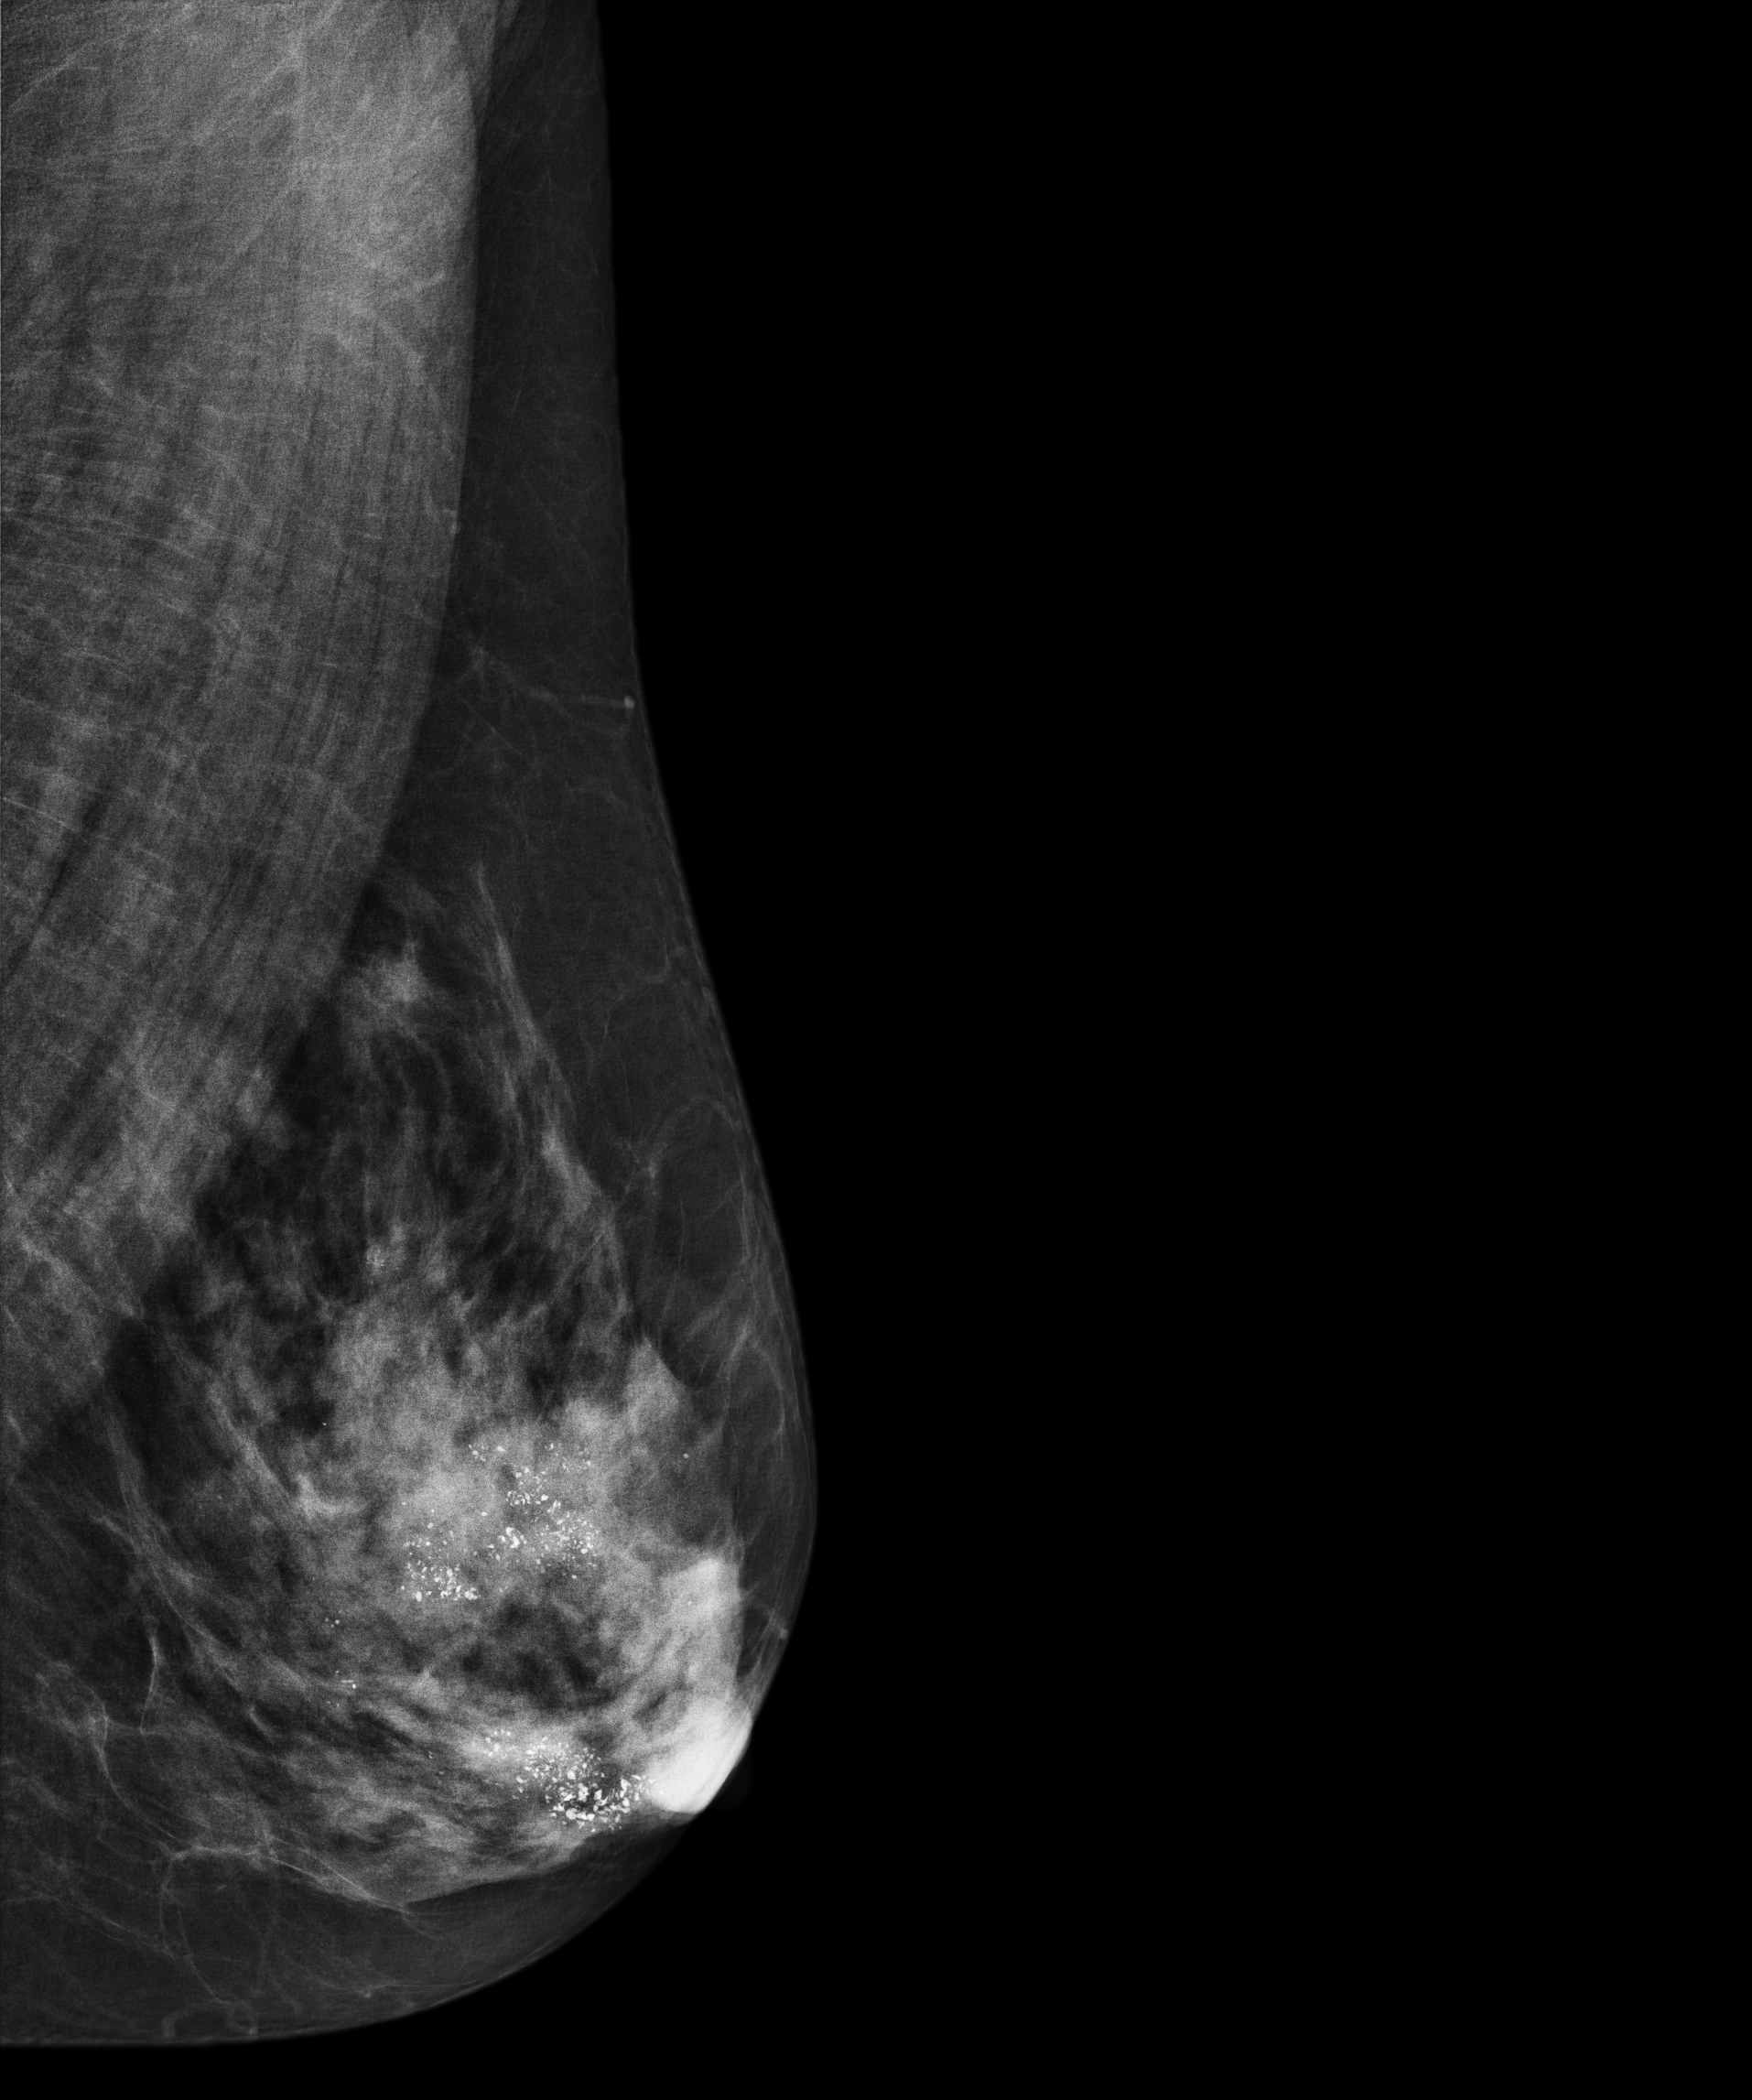
Left-breast mammogram, medio-lateral oblique. Patient age 61.
This breast has a mass and calcifications, biopsy-proven malignant.